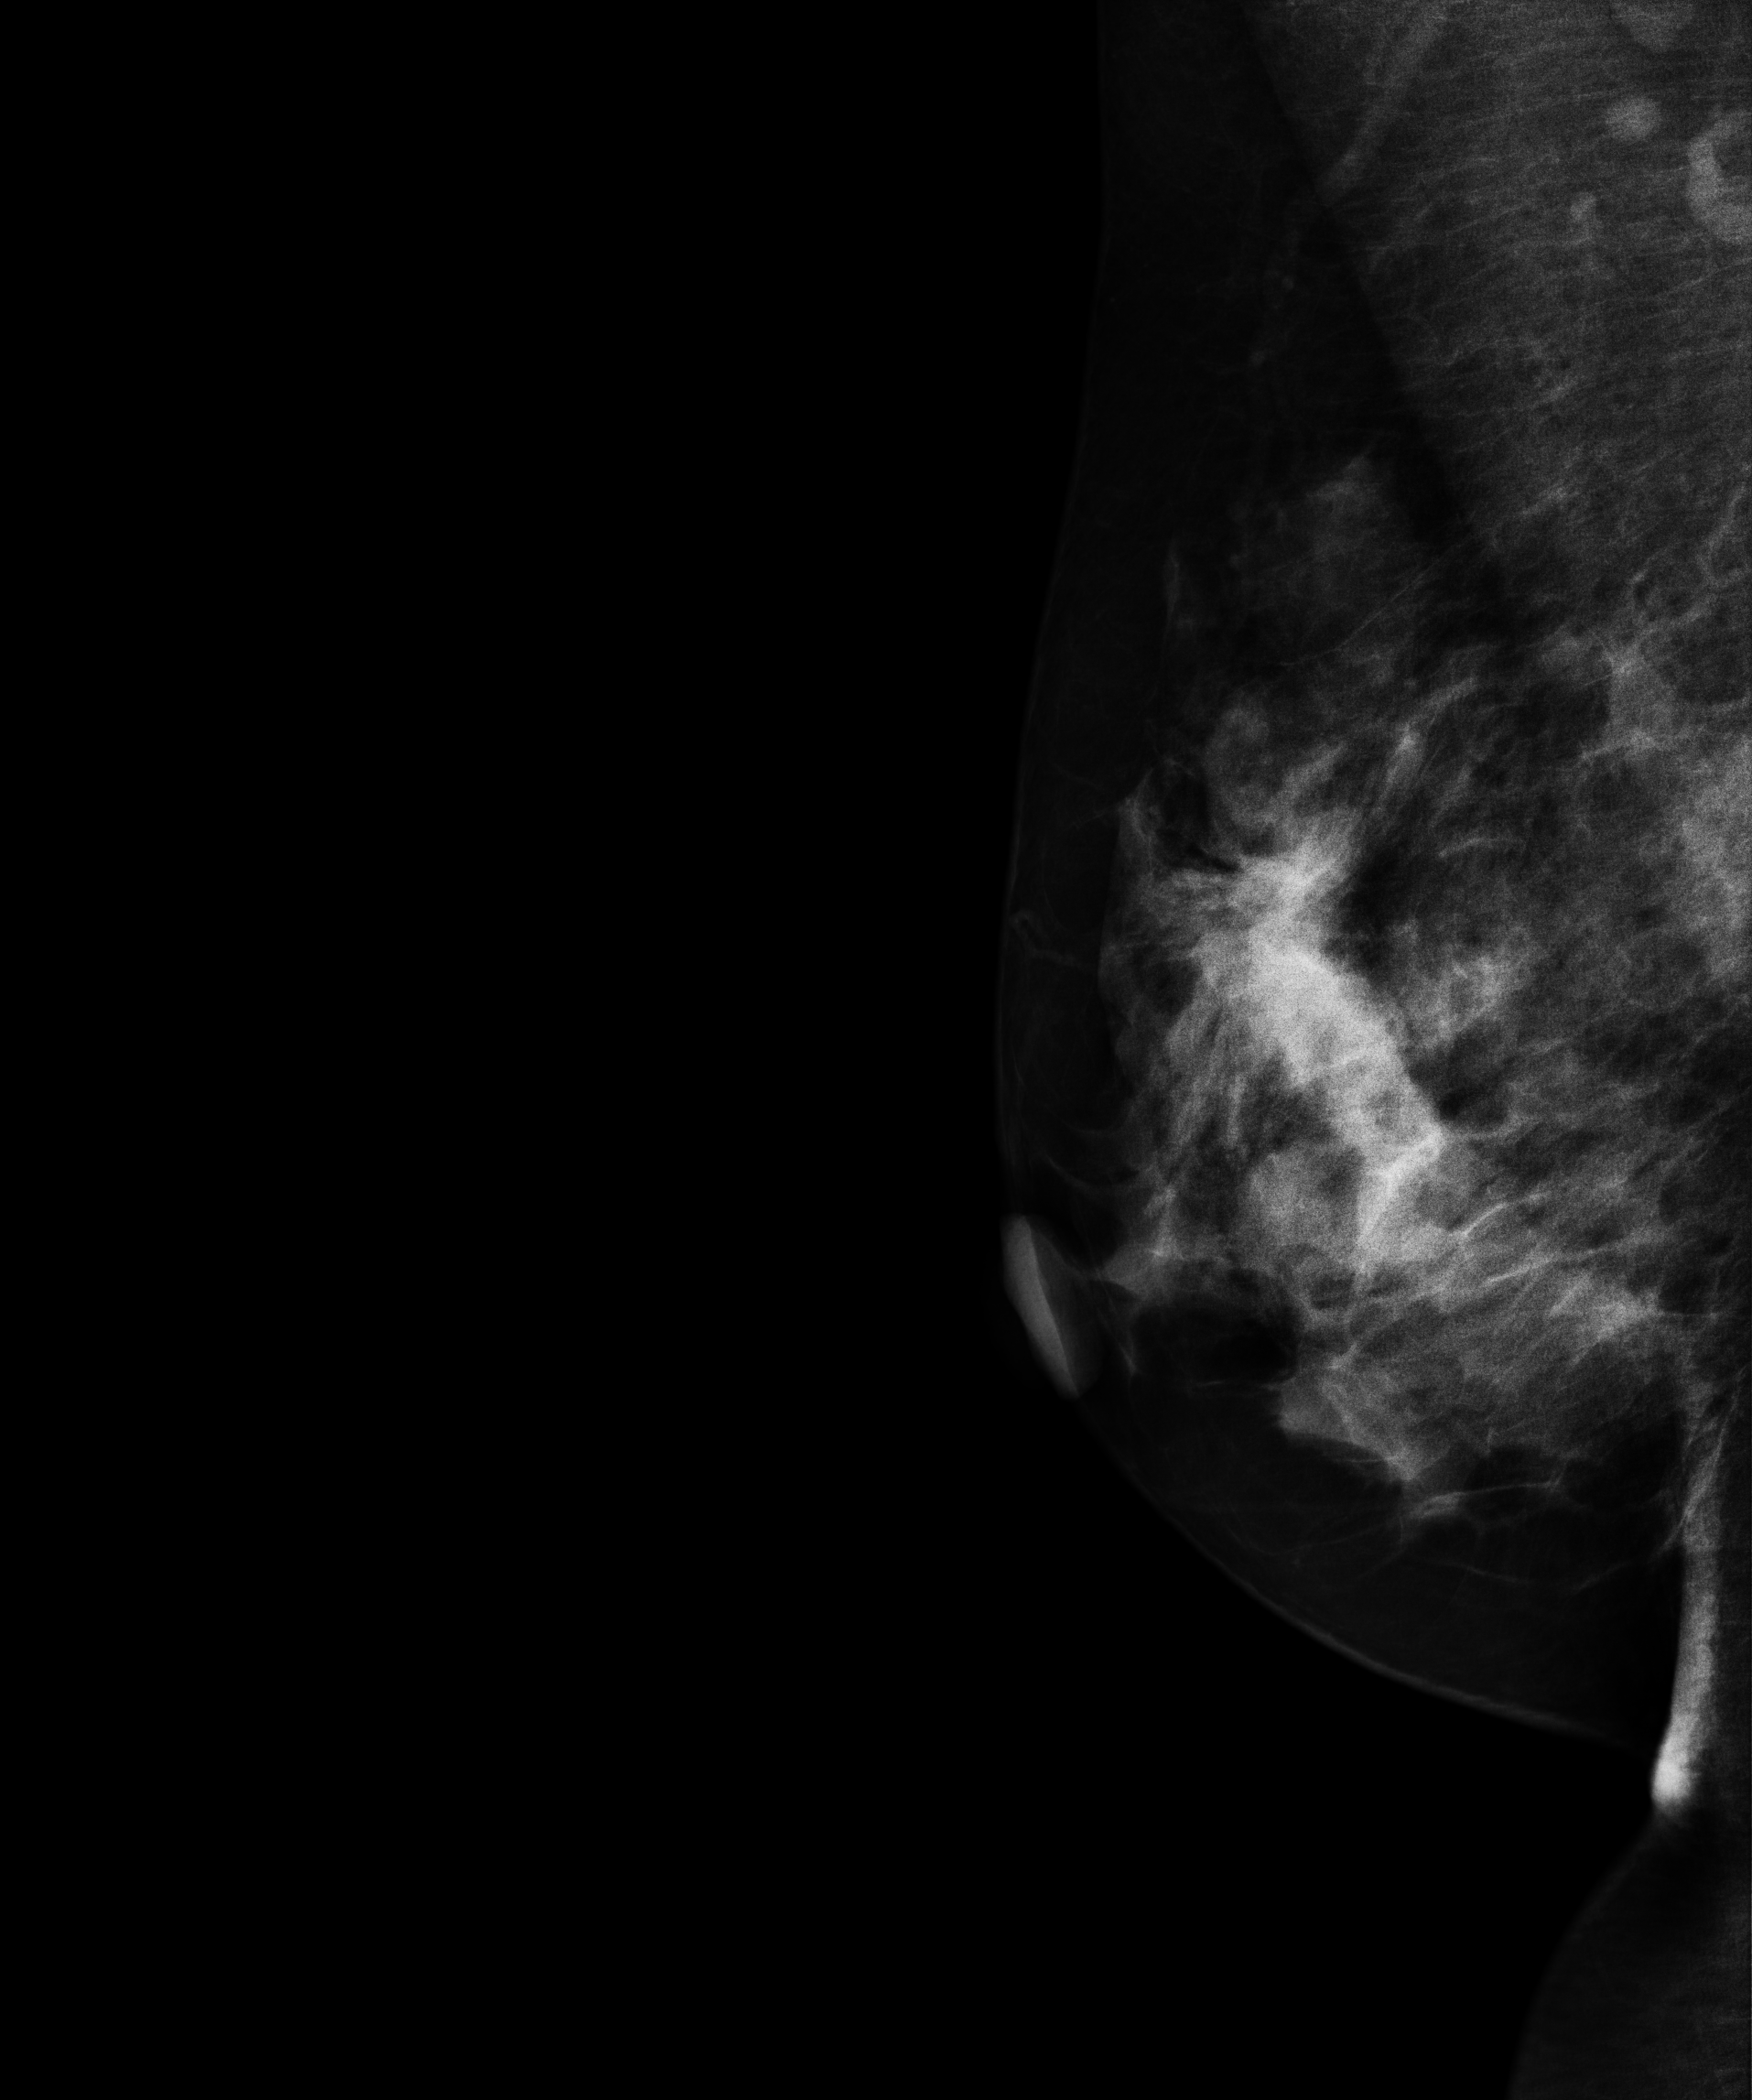
Medio-lateral oblique mammogram of the right breast. 47-year-old patient.
This breast has a mass, histologically confirmed malignant. Molecular subtype: luminal B.